Cranio-caudal mammogram of the left breast. 60 y/o patient.
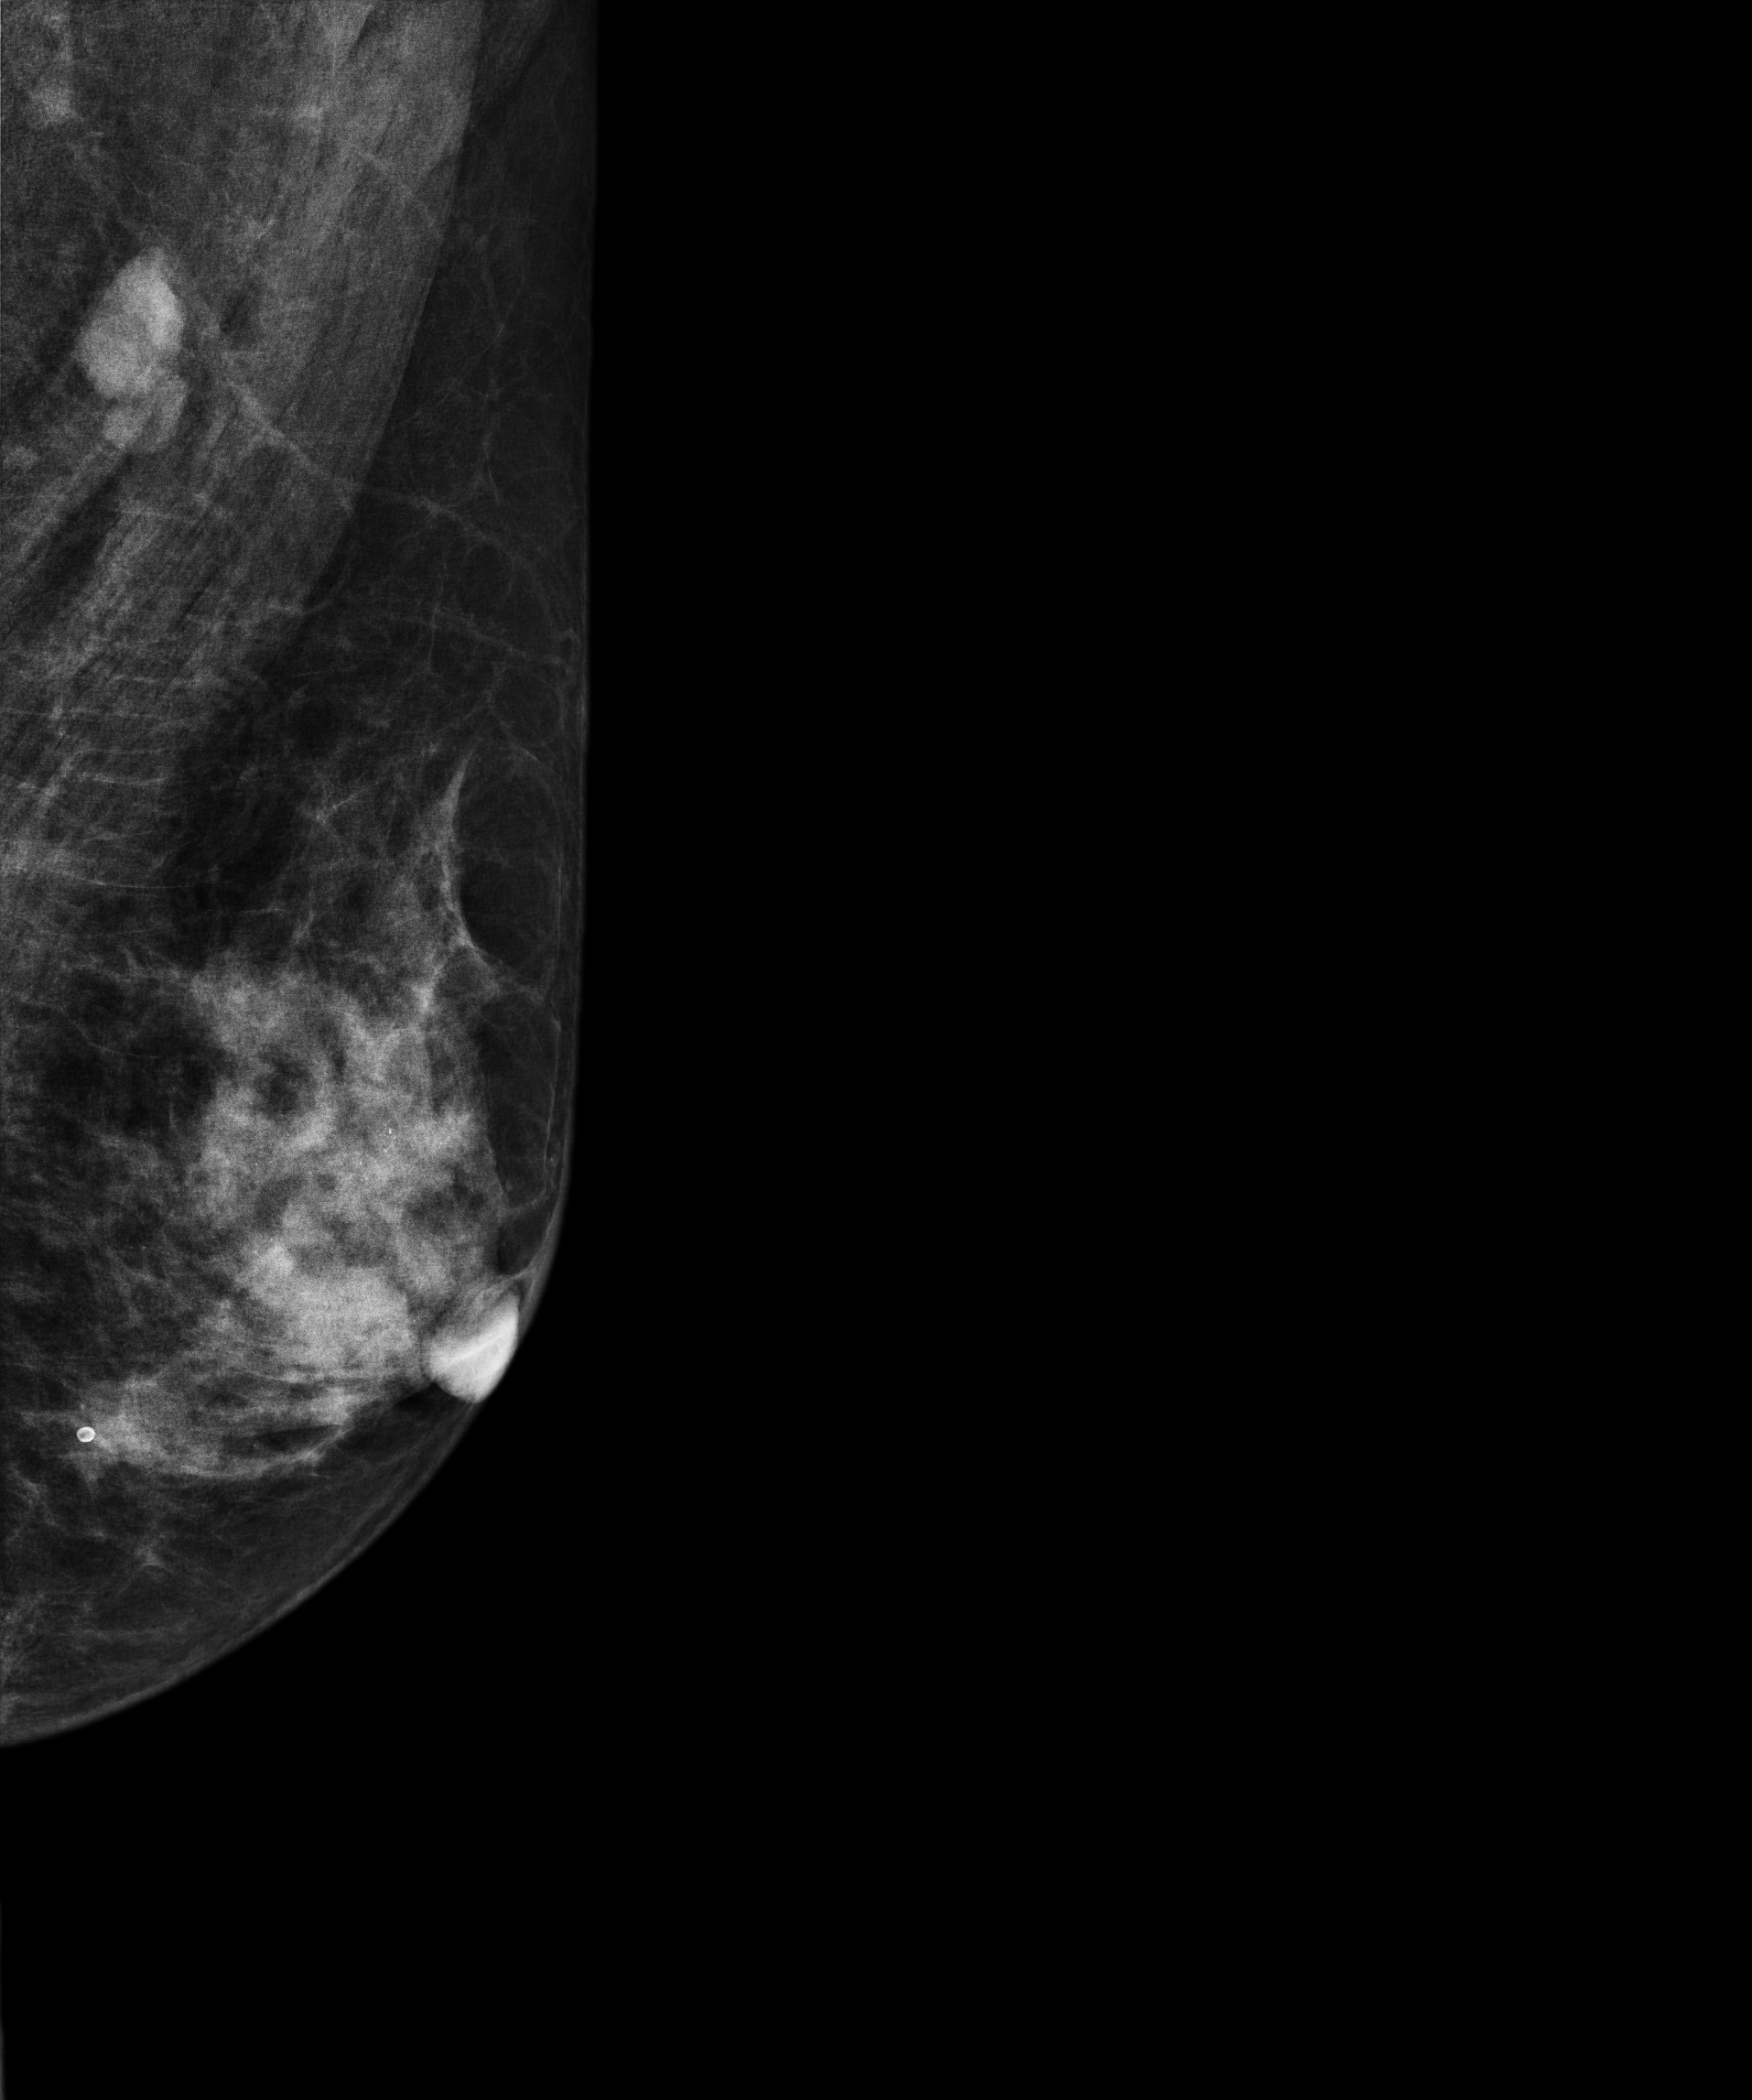
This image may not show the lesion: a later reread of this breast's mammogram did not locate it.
This breast has calcifications, pathology-confirmed malignant. Molecular subtype: luminal A.